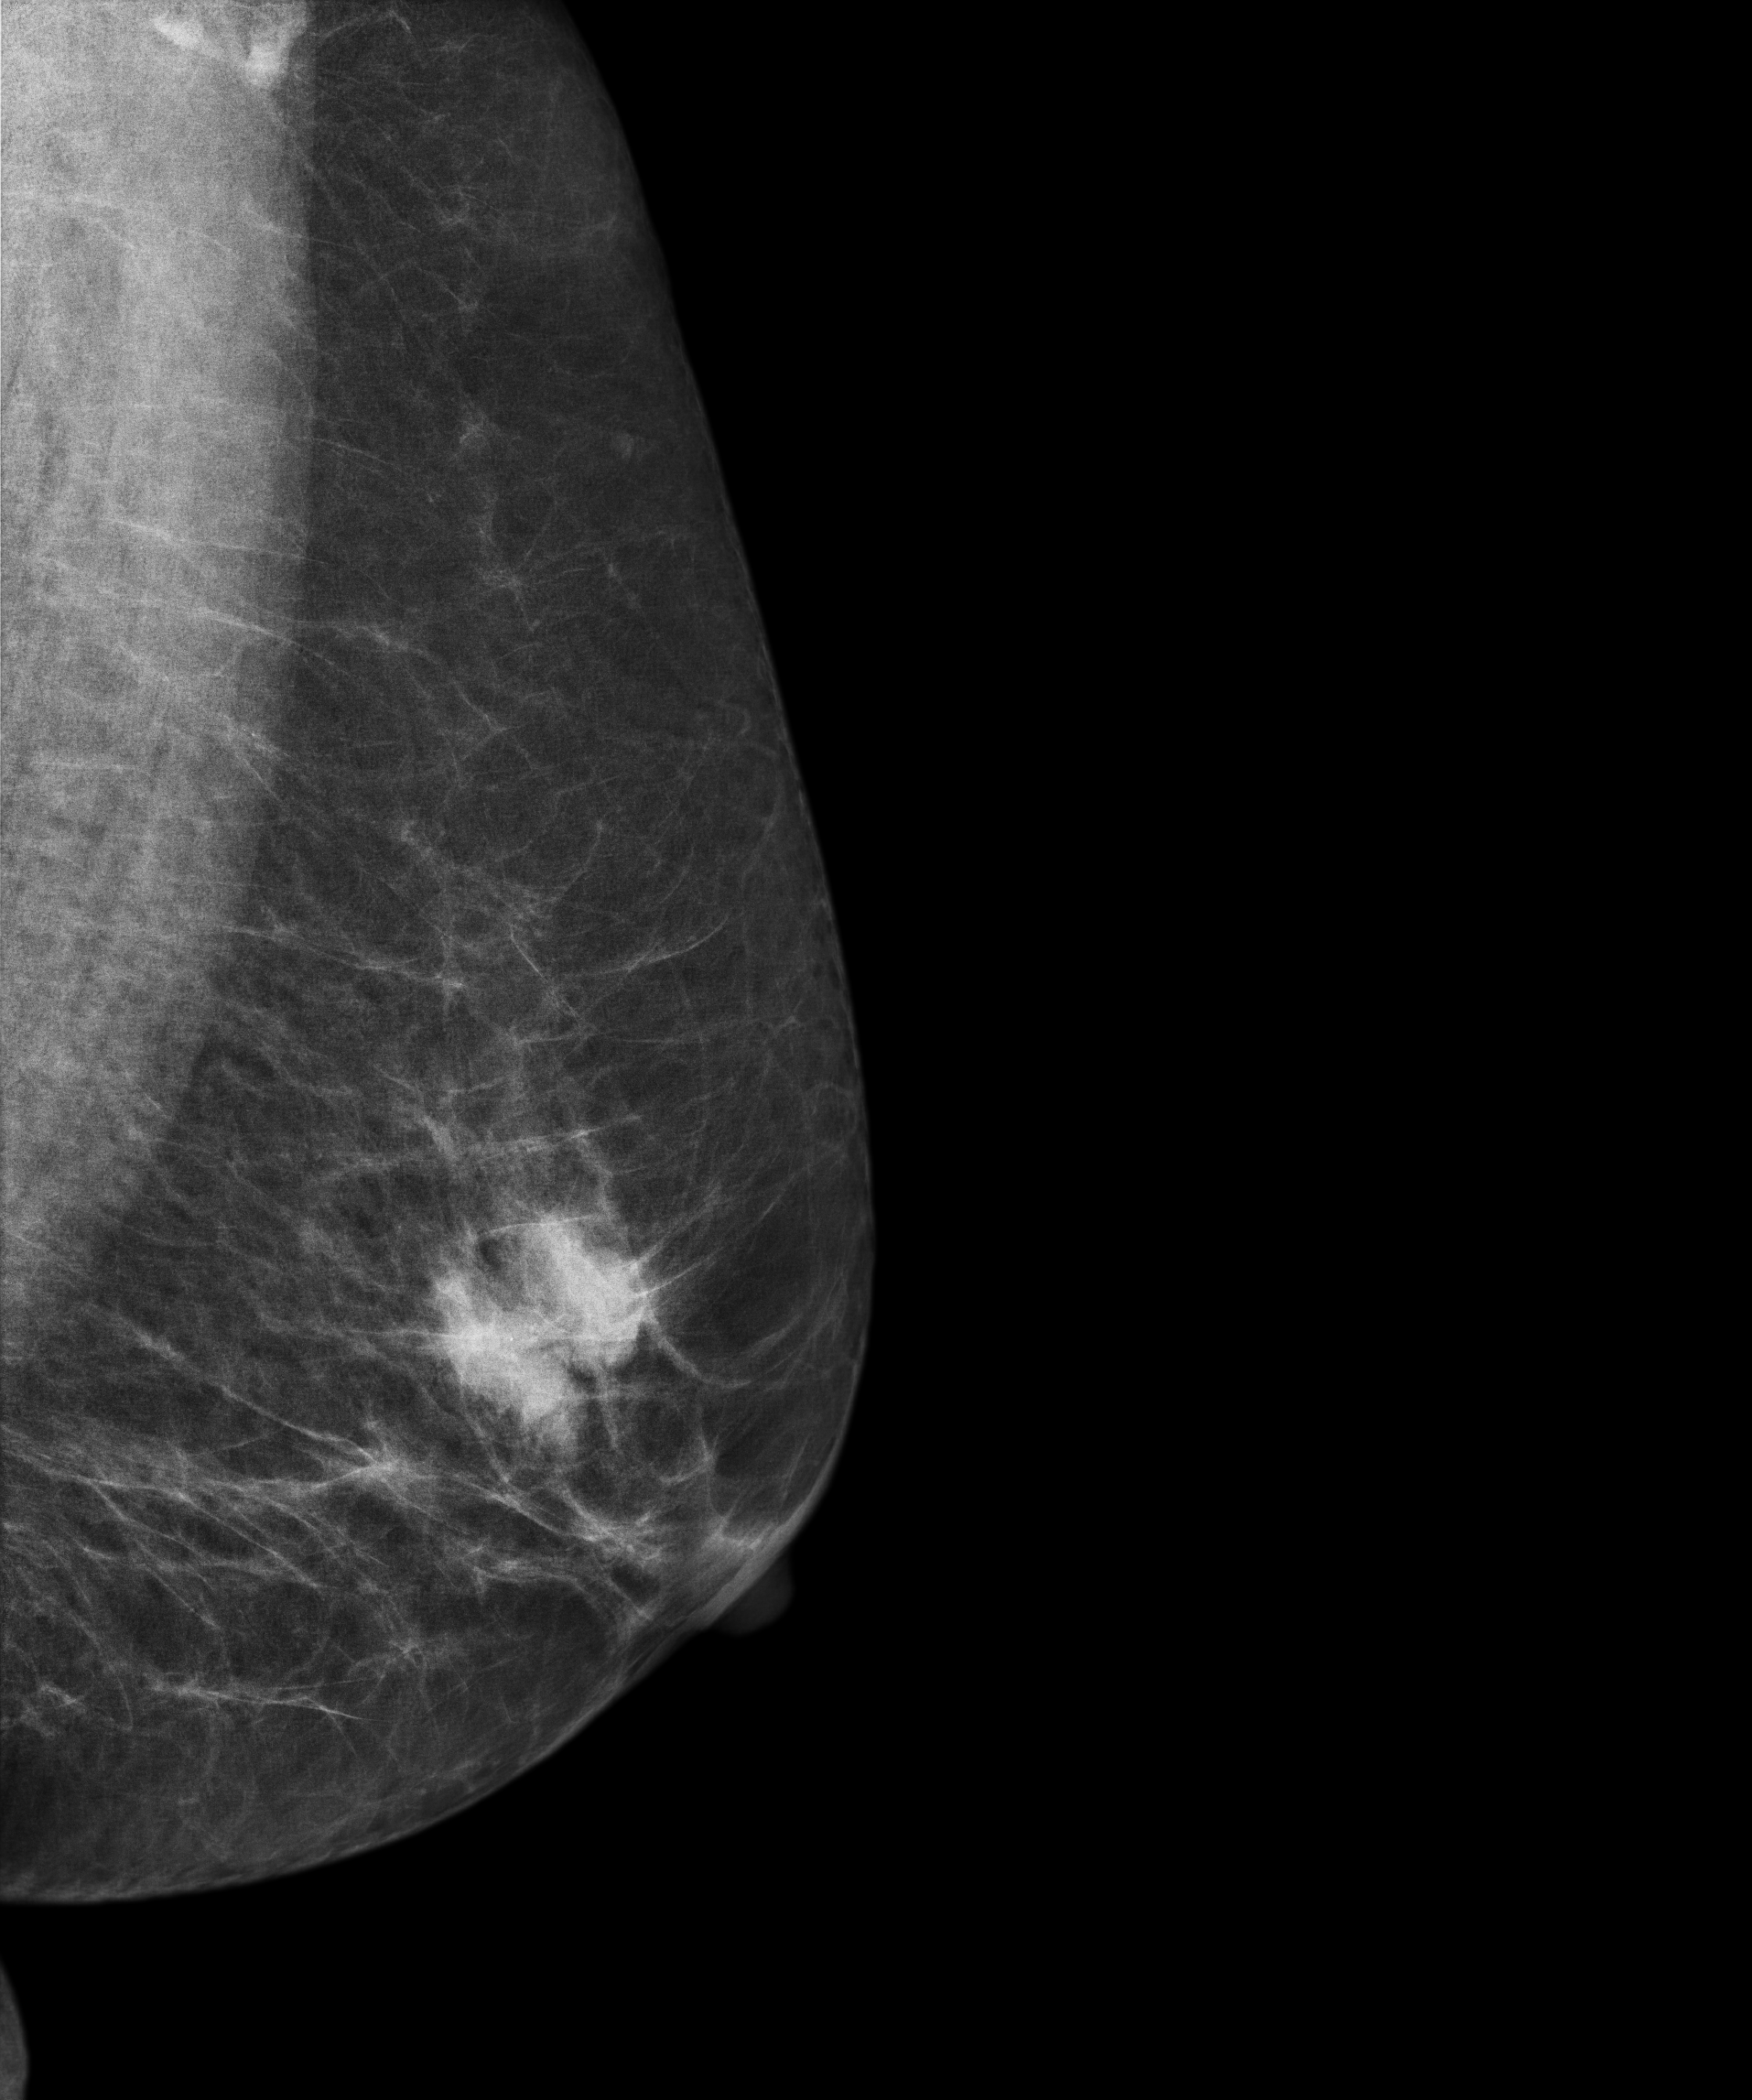
Mammogram, left breast, medio-lateral oblique view. 60-year-old patient.
This breast has a mass, histologically confirmed malignant.